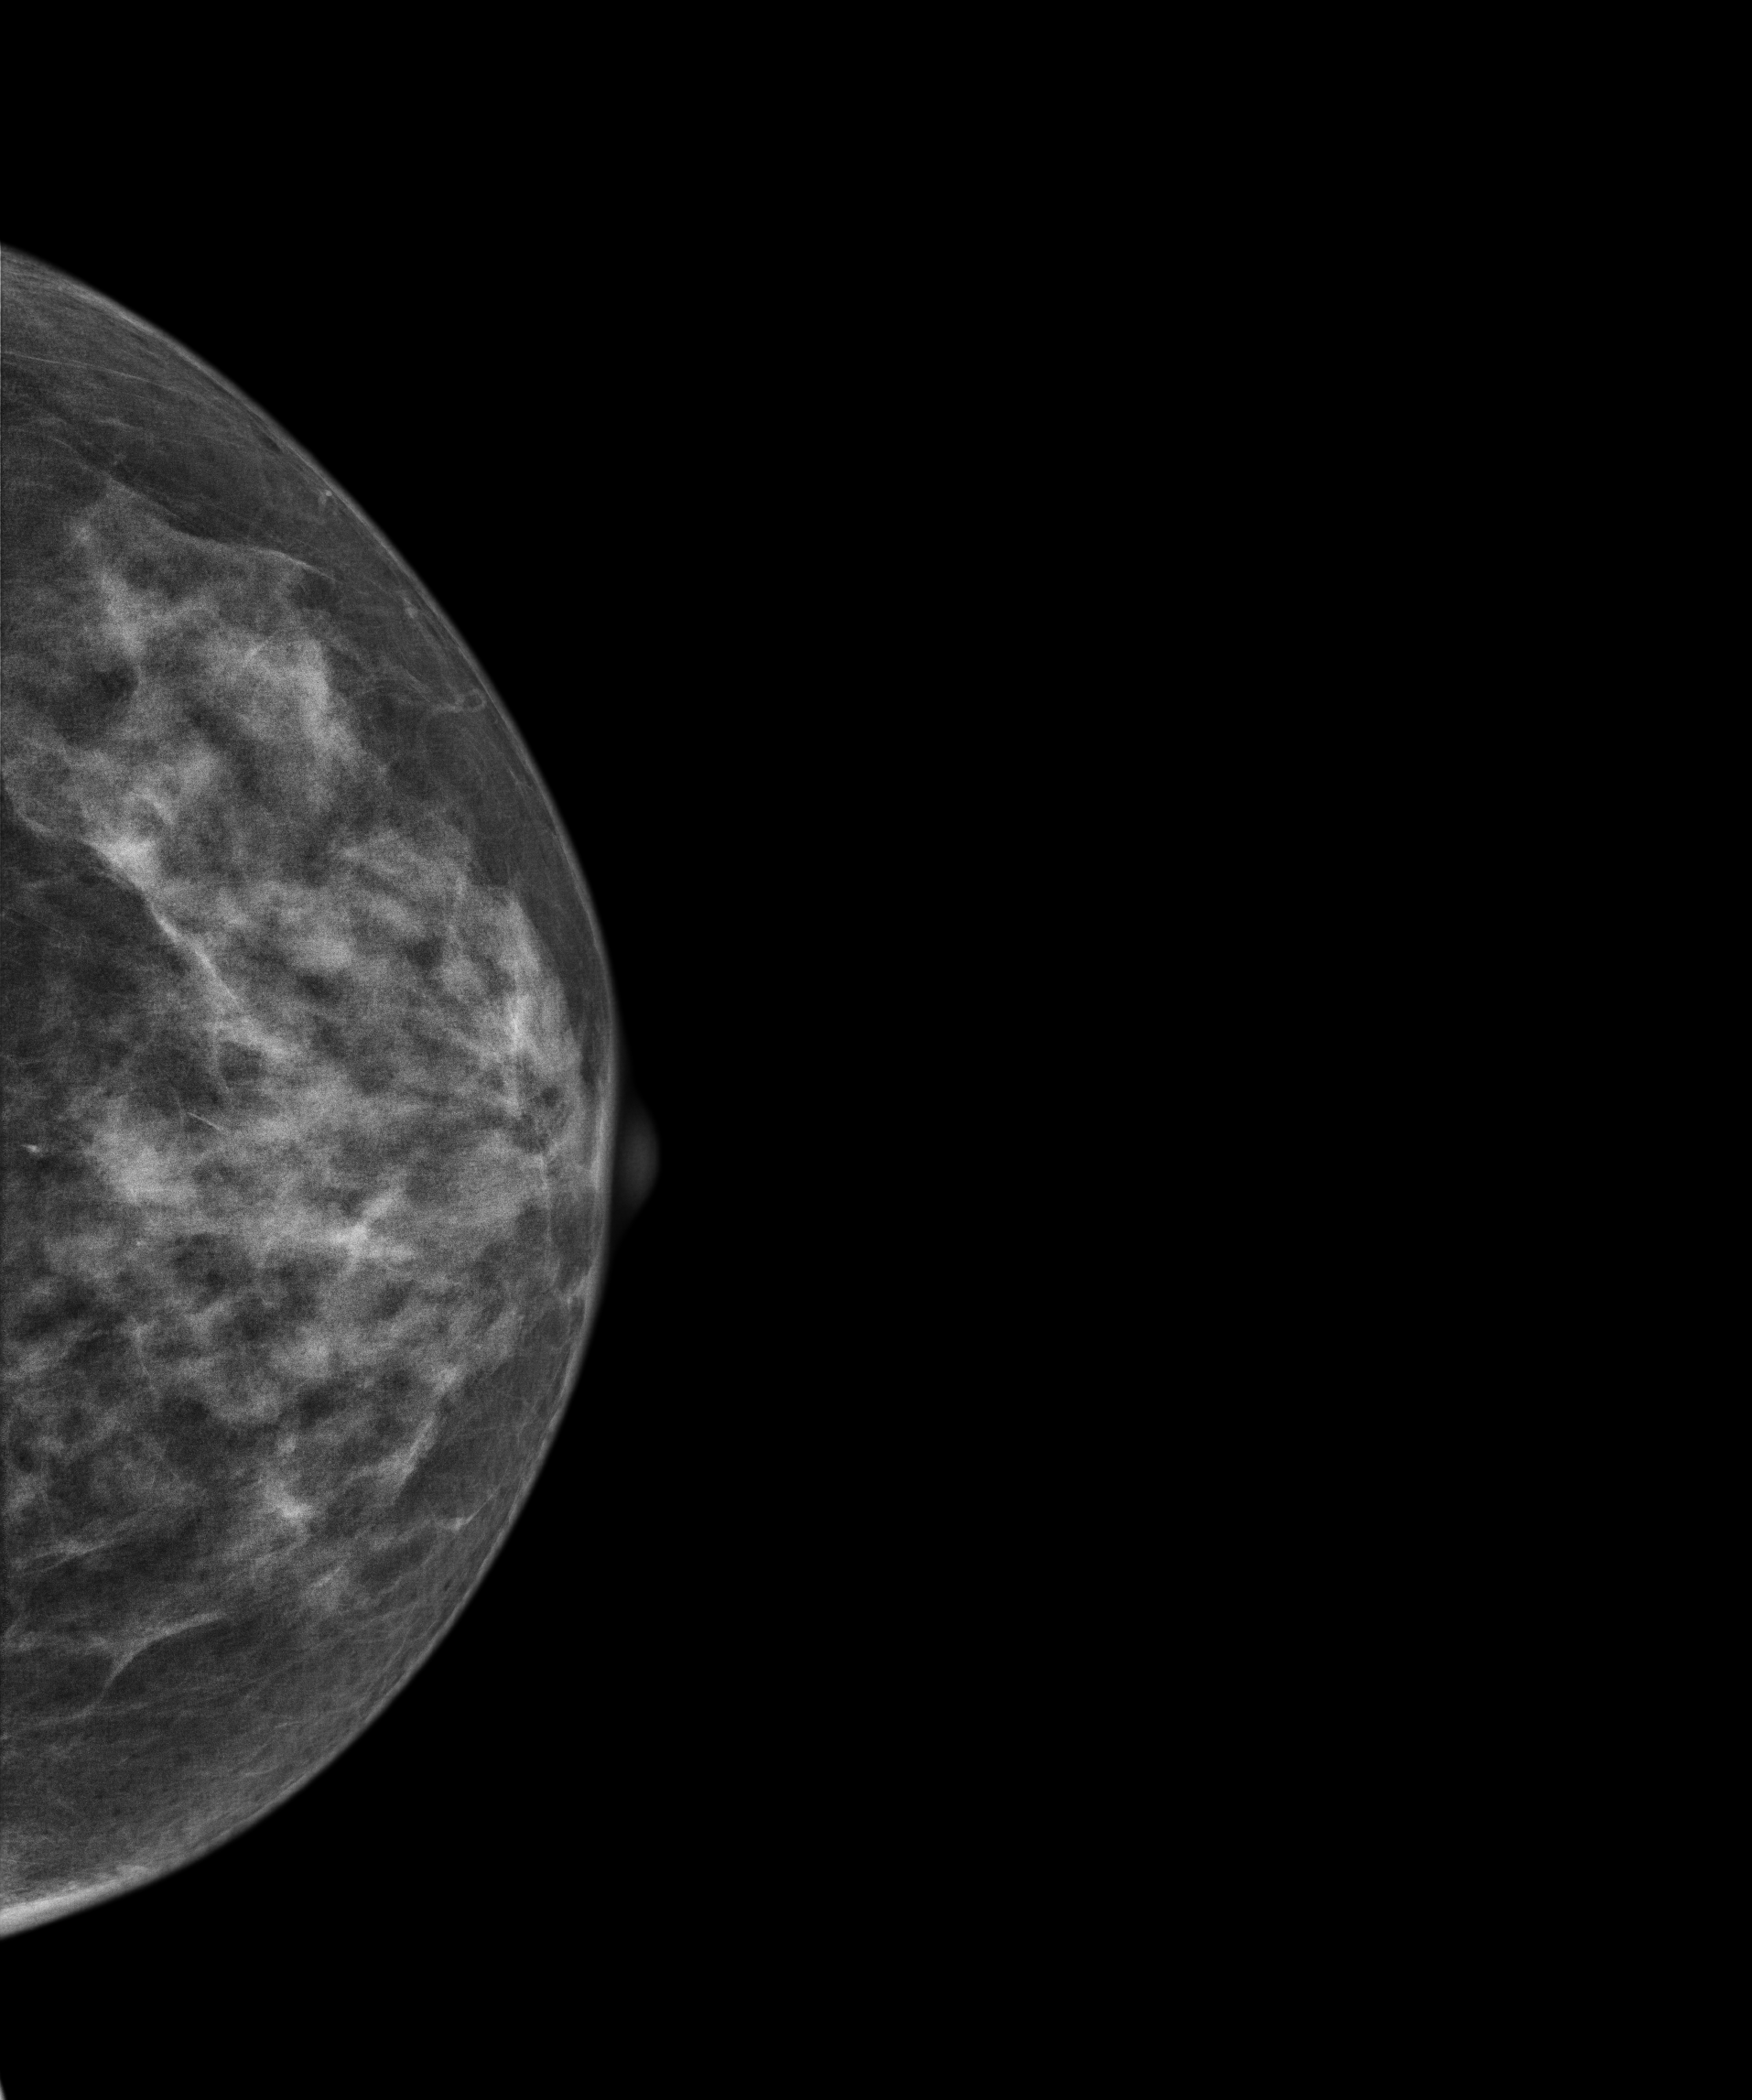
Digital mammography. Left breast, cranio-caudal projection. 49-year-old patient.
Contralateral breast — no documented abnormality on this side.